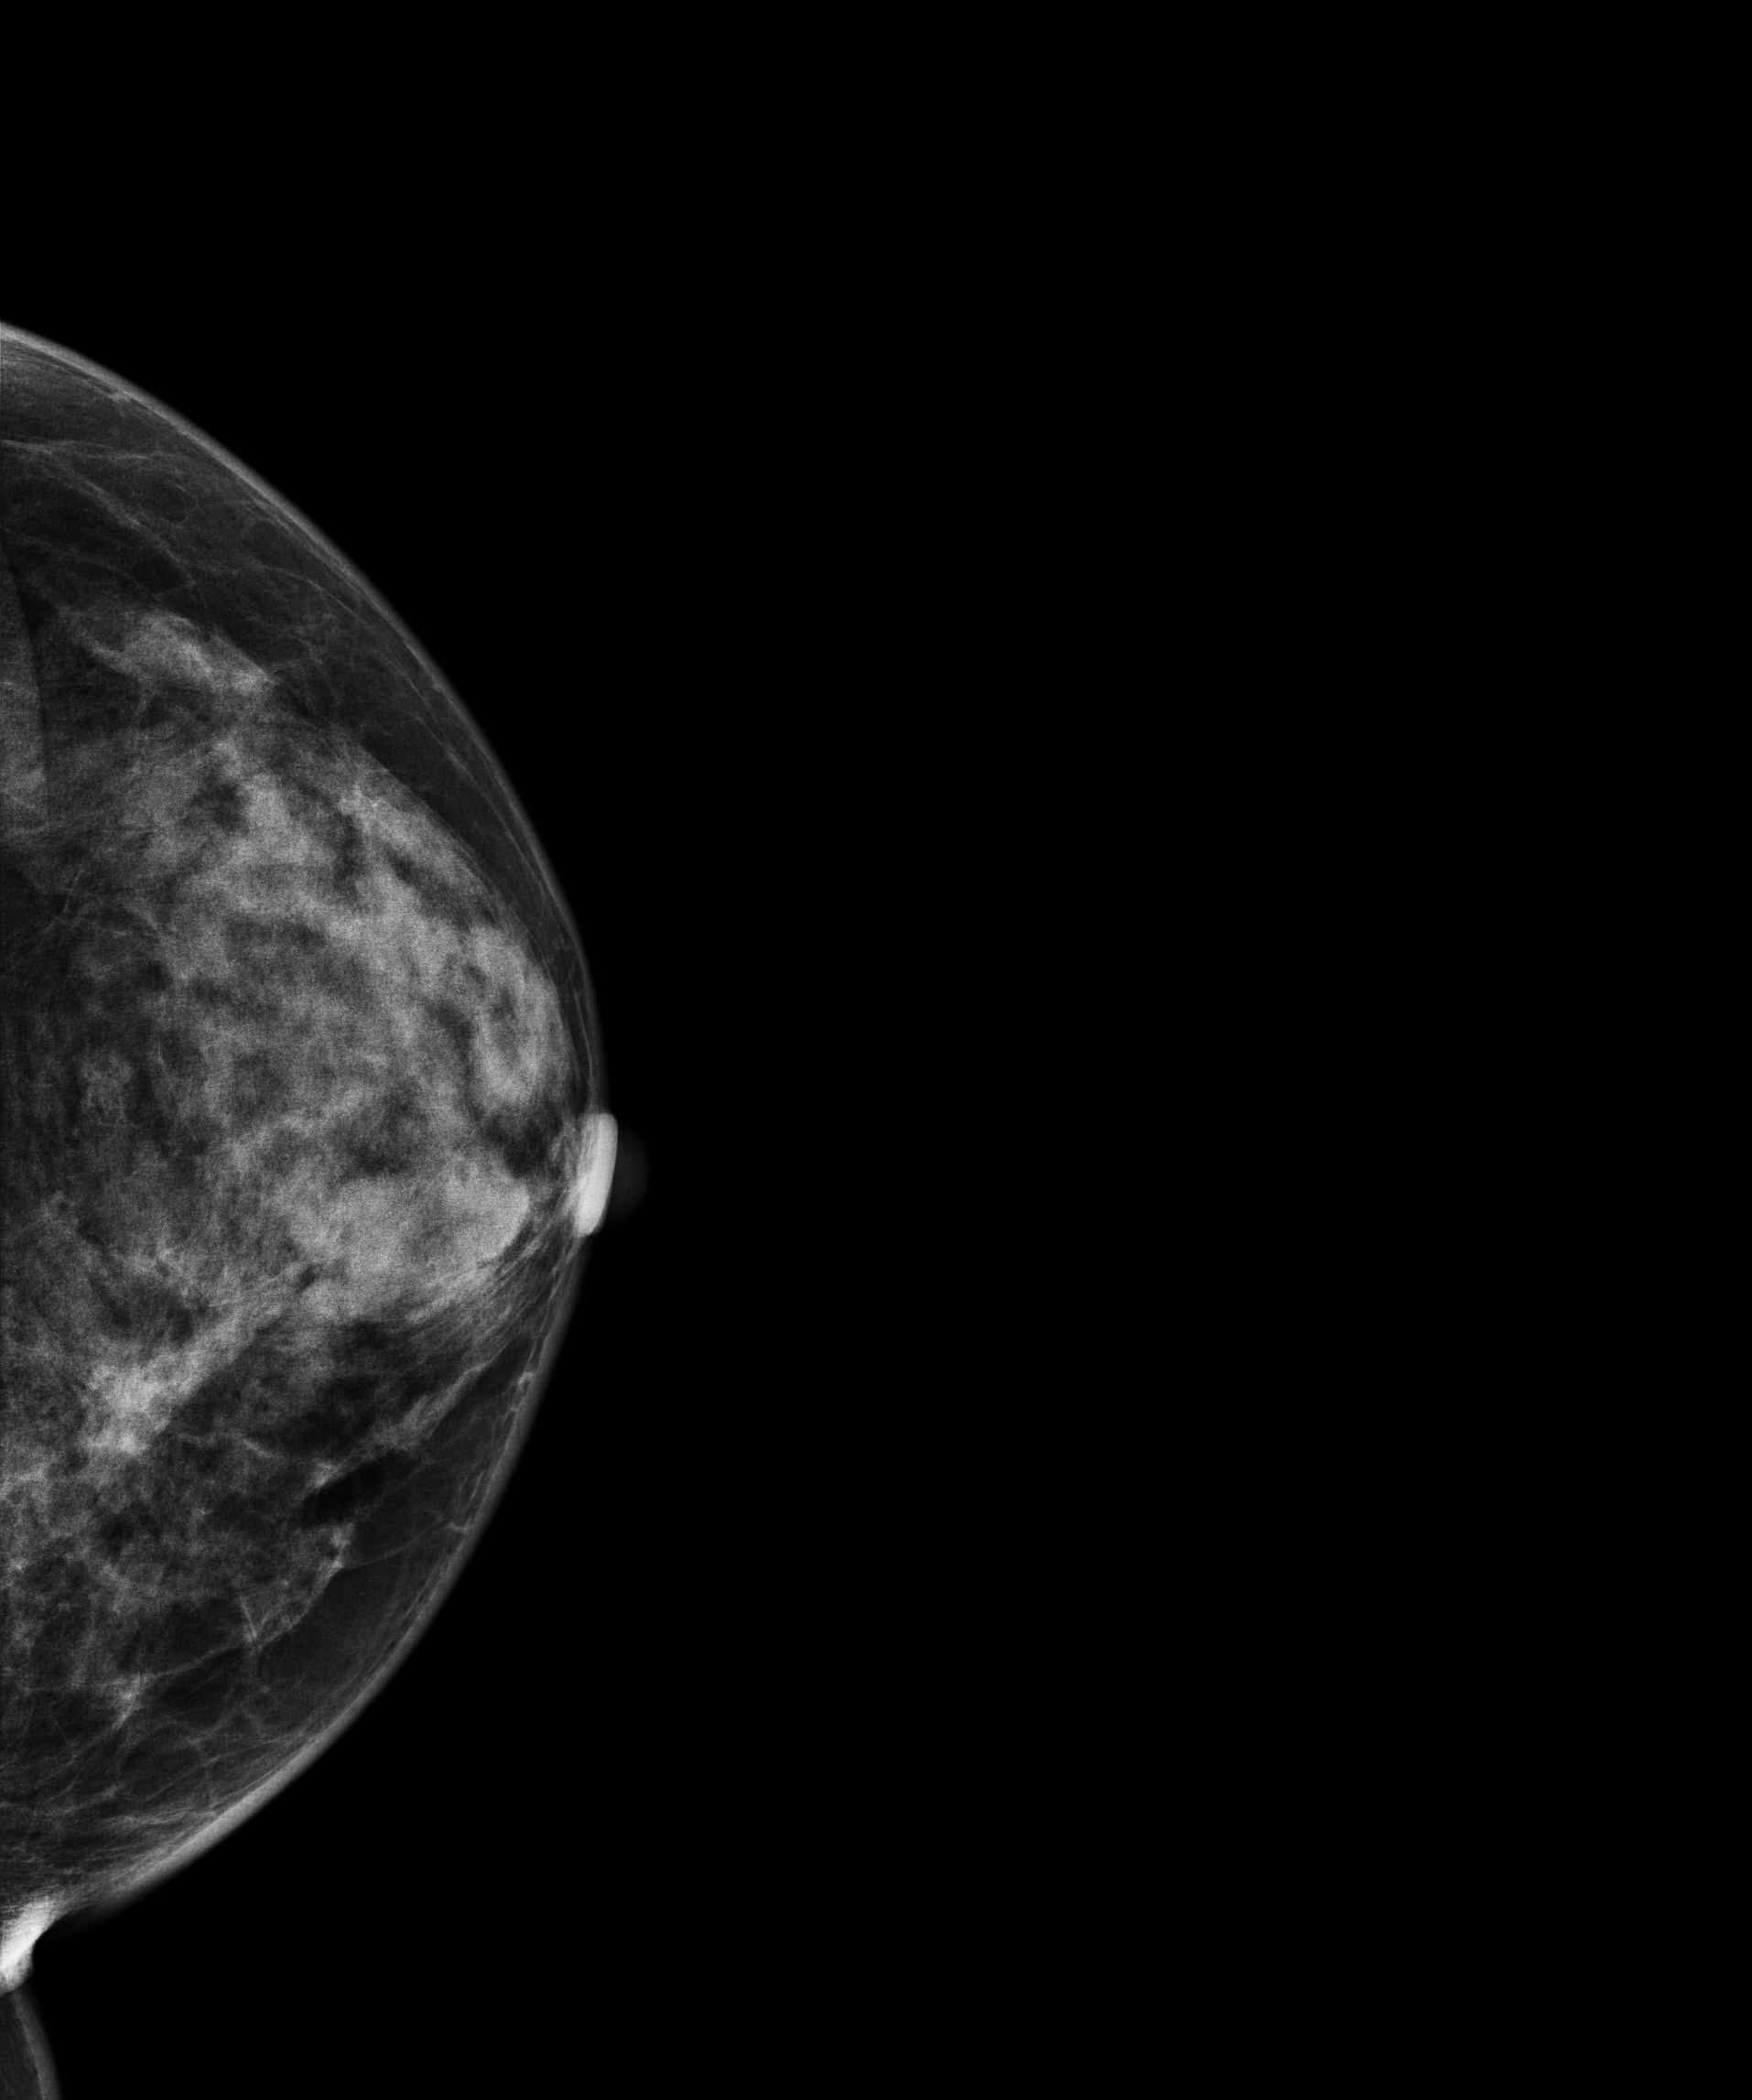
Mammogram, left breast, cranio-caudal view. 57-year-old patient.
This breast has a mass, biopsy-confirmed malignant.